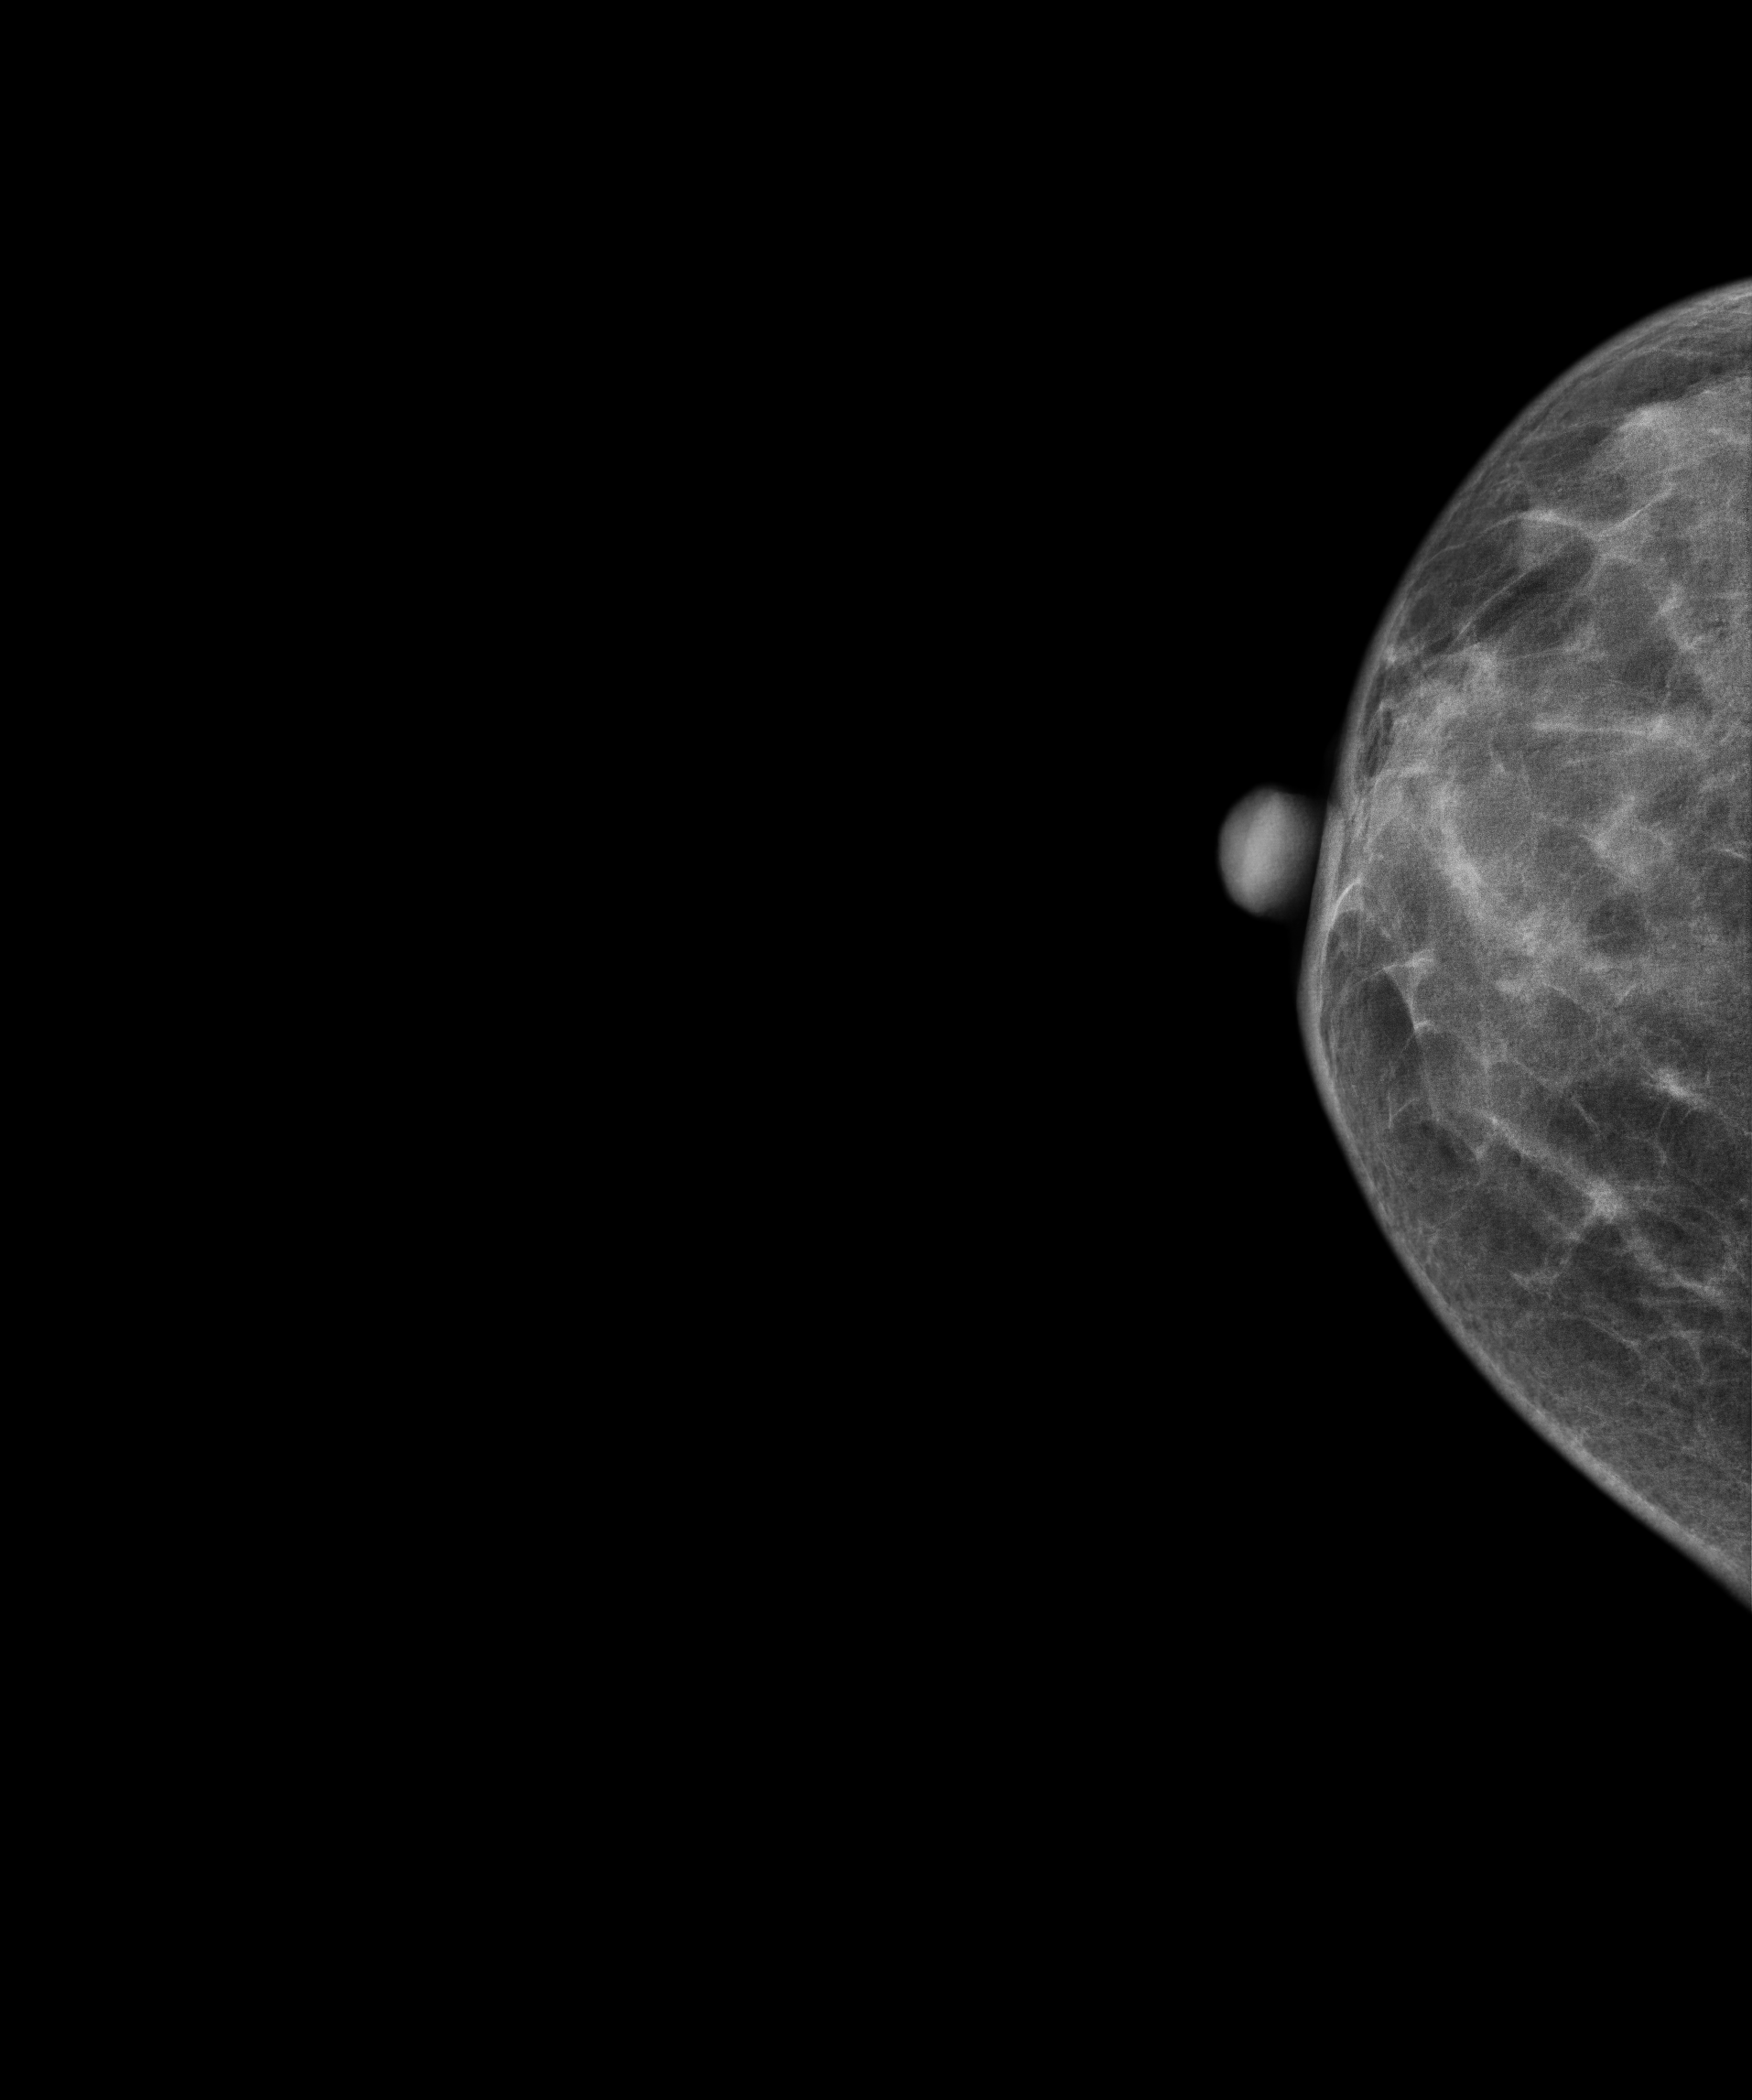
Digital mammography. Right breast, CC projection. 49 y/o patient.
Contralateral breast — no documented abnormality on this side.